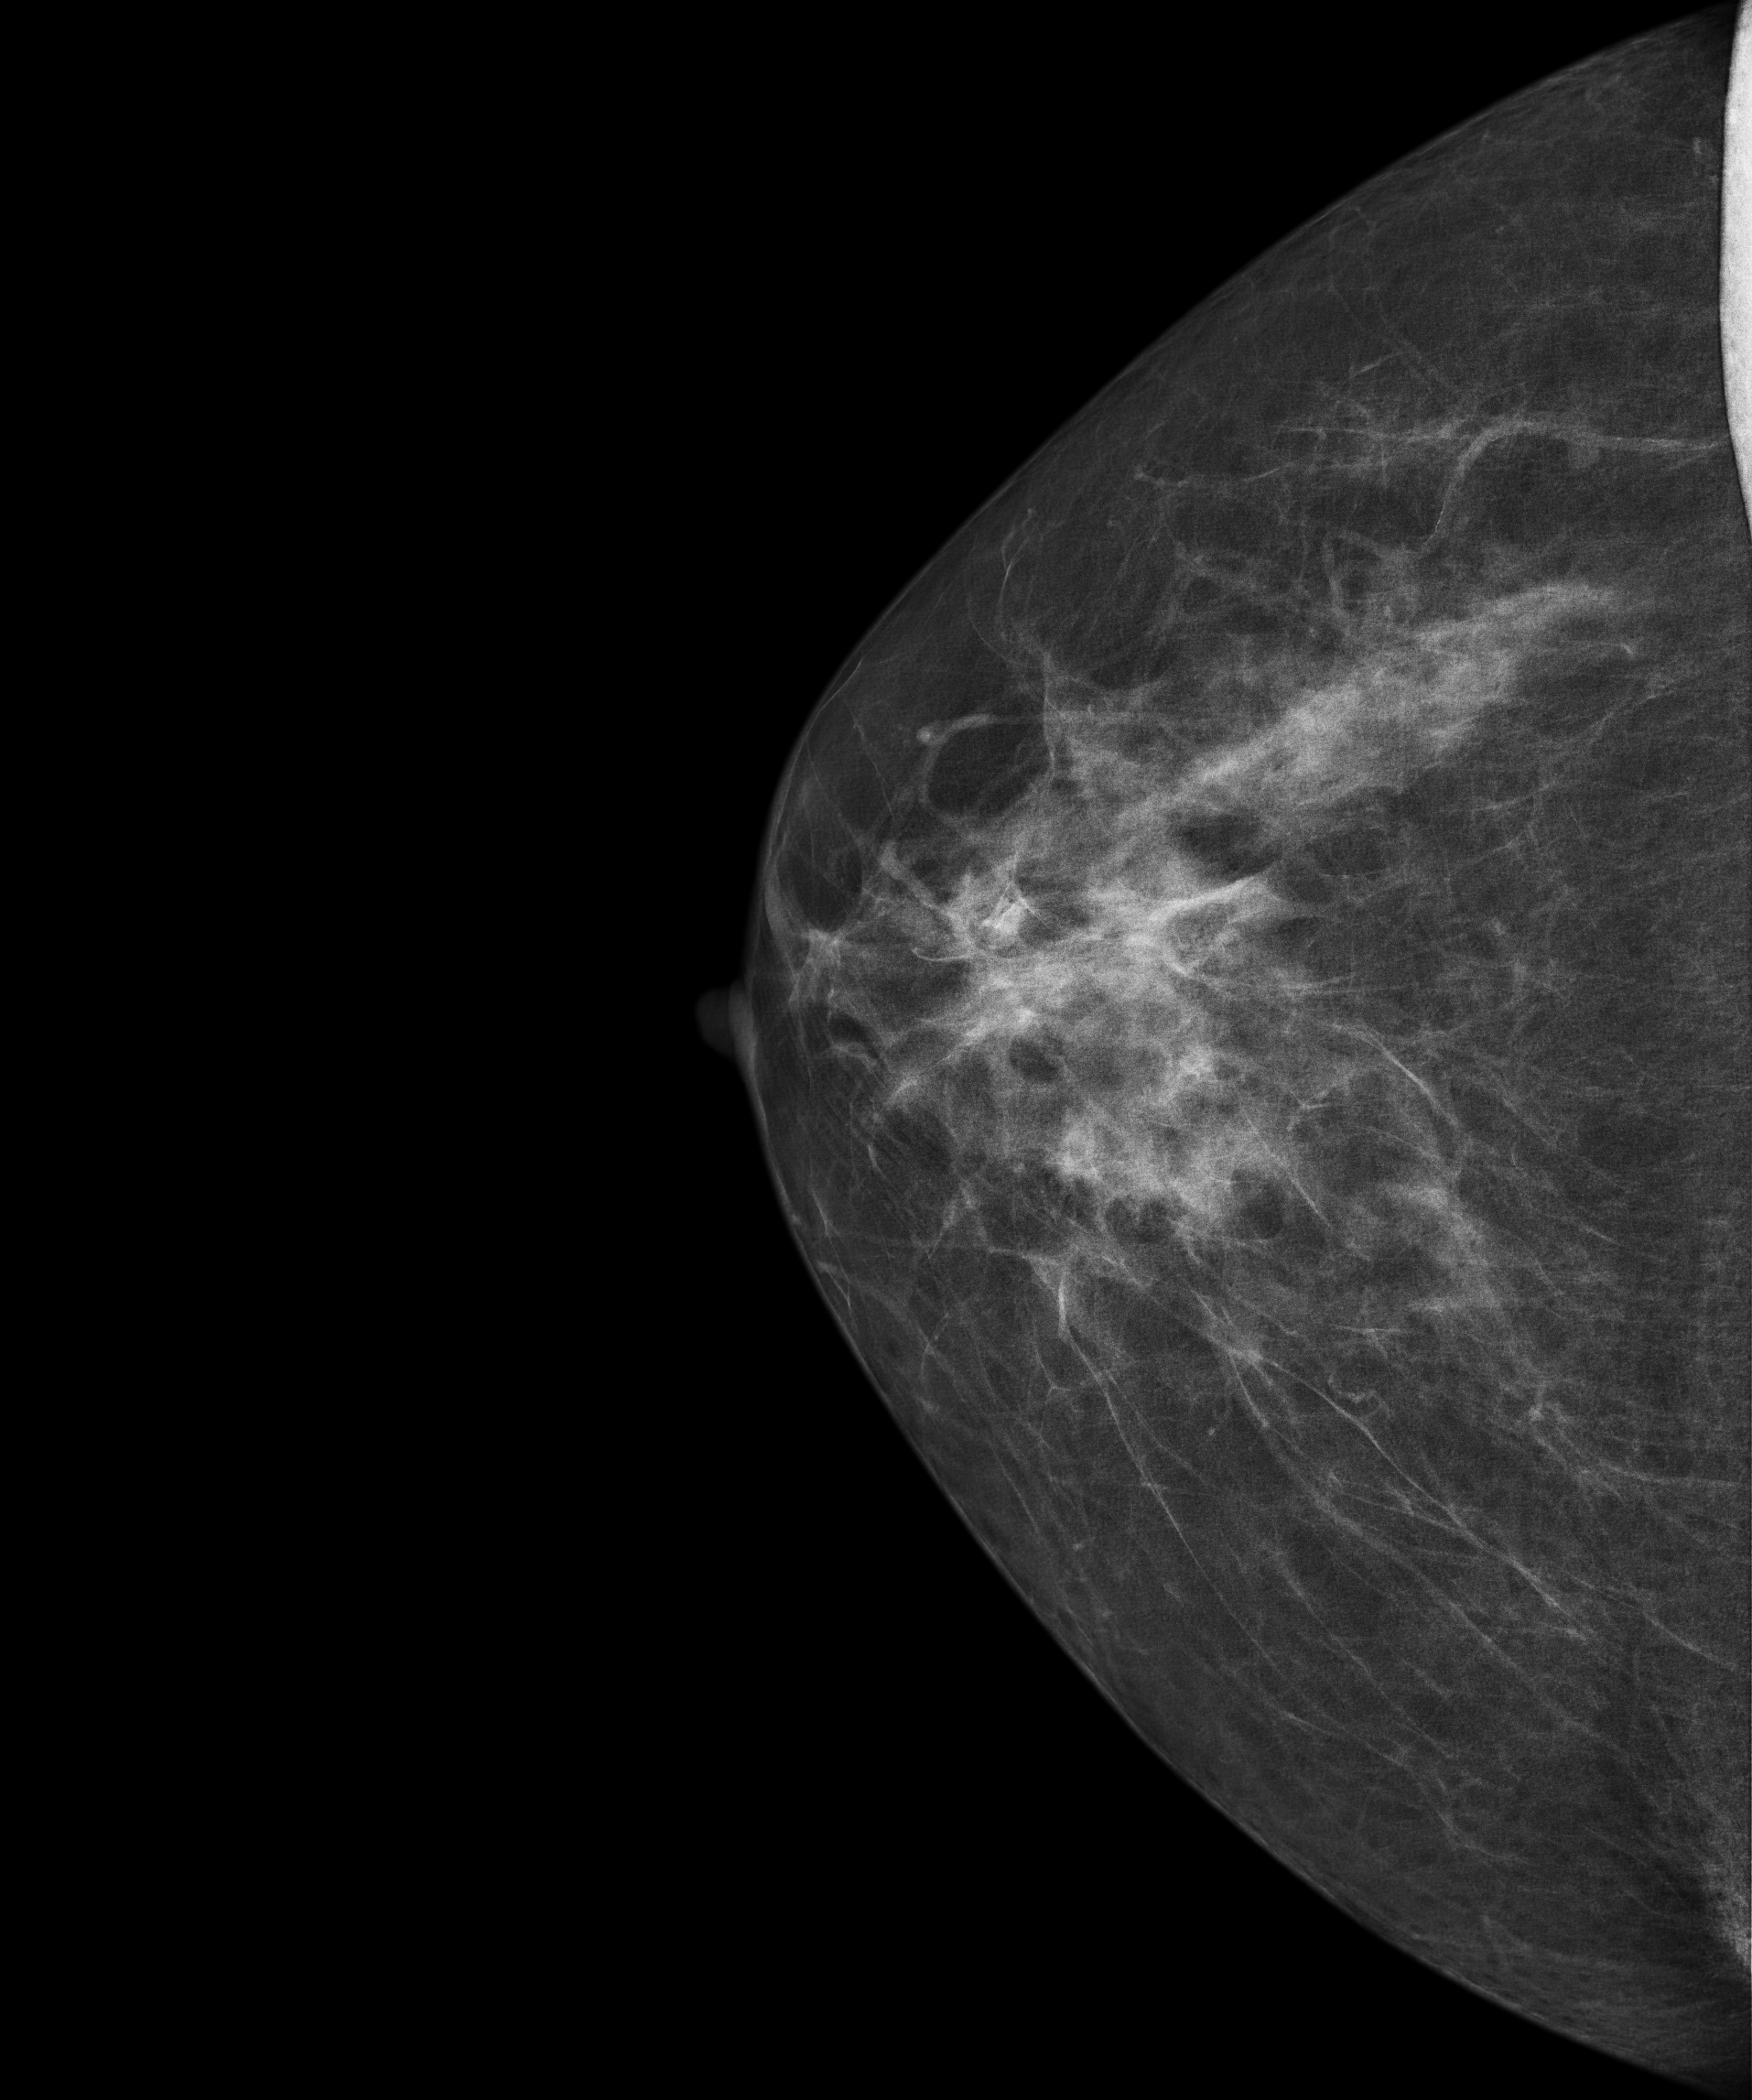
Mammogram, right breast, CC view. Patient age 60.
Contralateral breast — no documented abnormality on this side.